Mammogram, right breast, MLO view. 45-year-old patient.
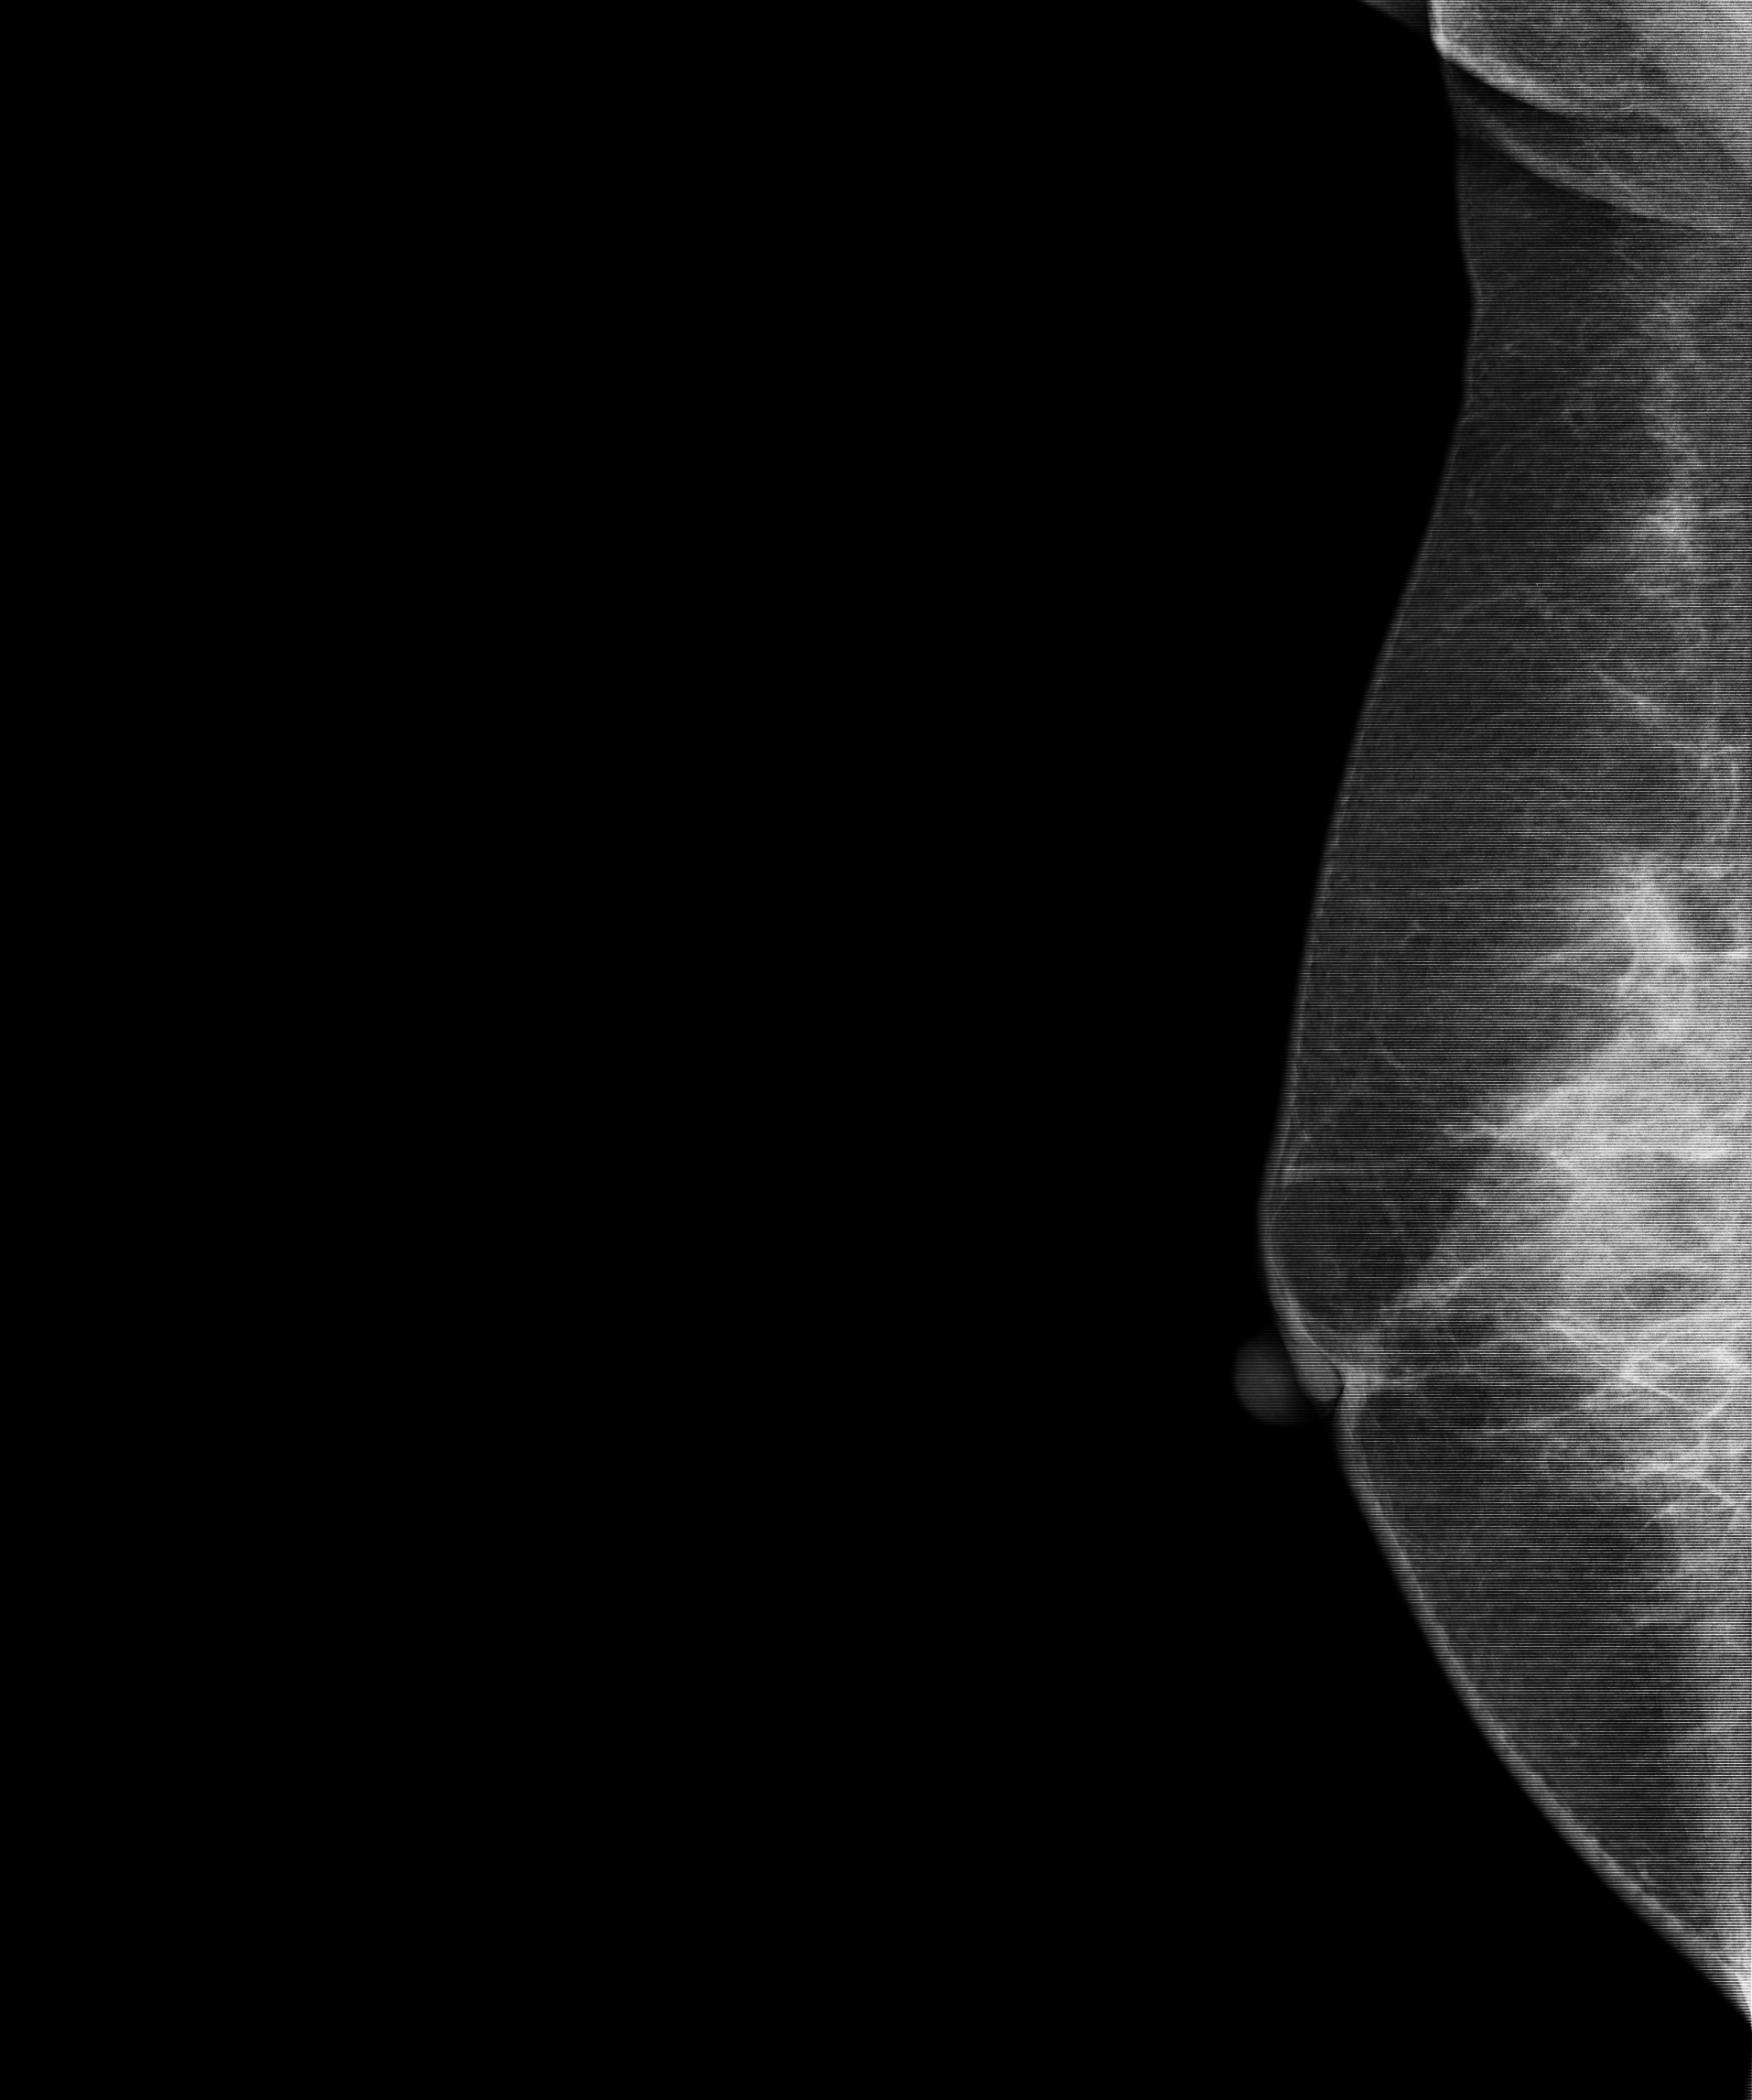
This breast has a mass, histologically confirmed malignant.